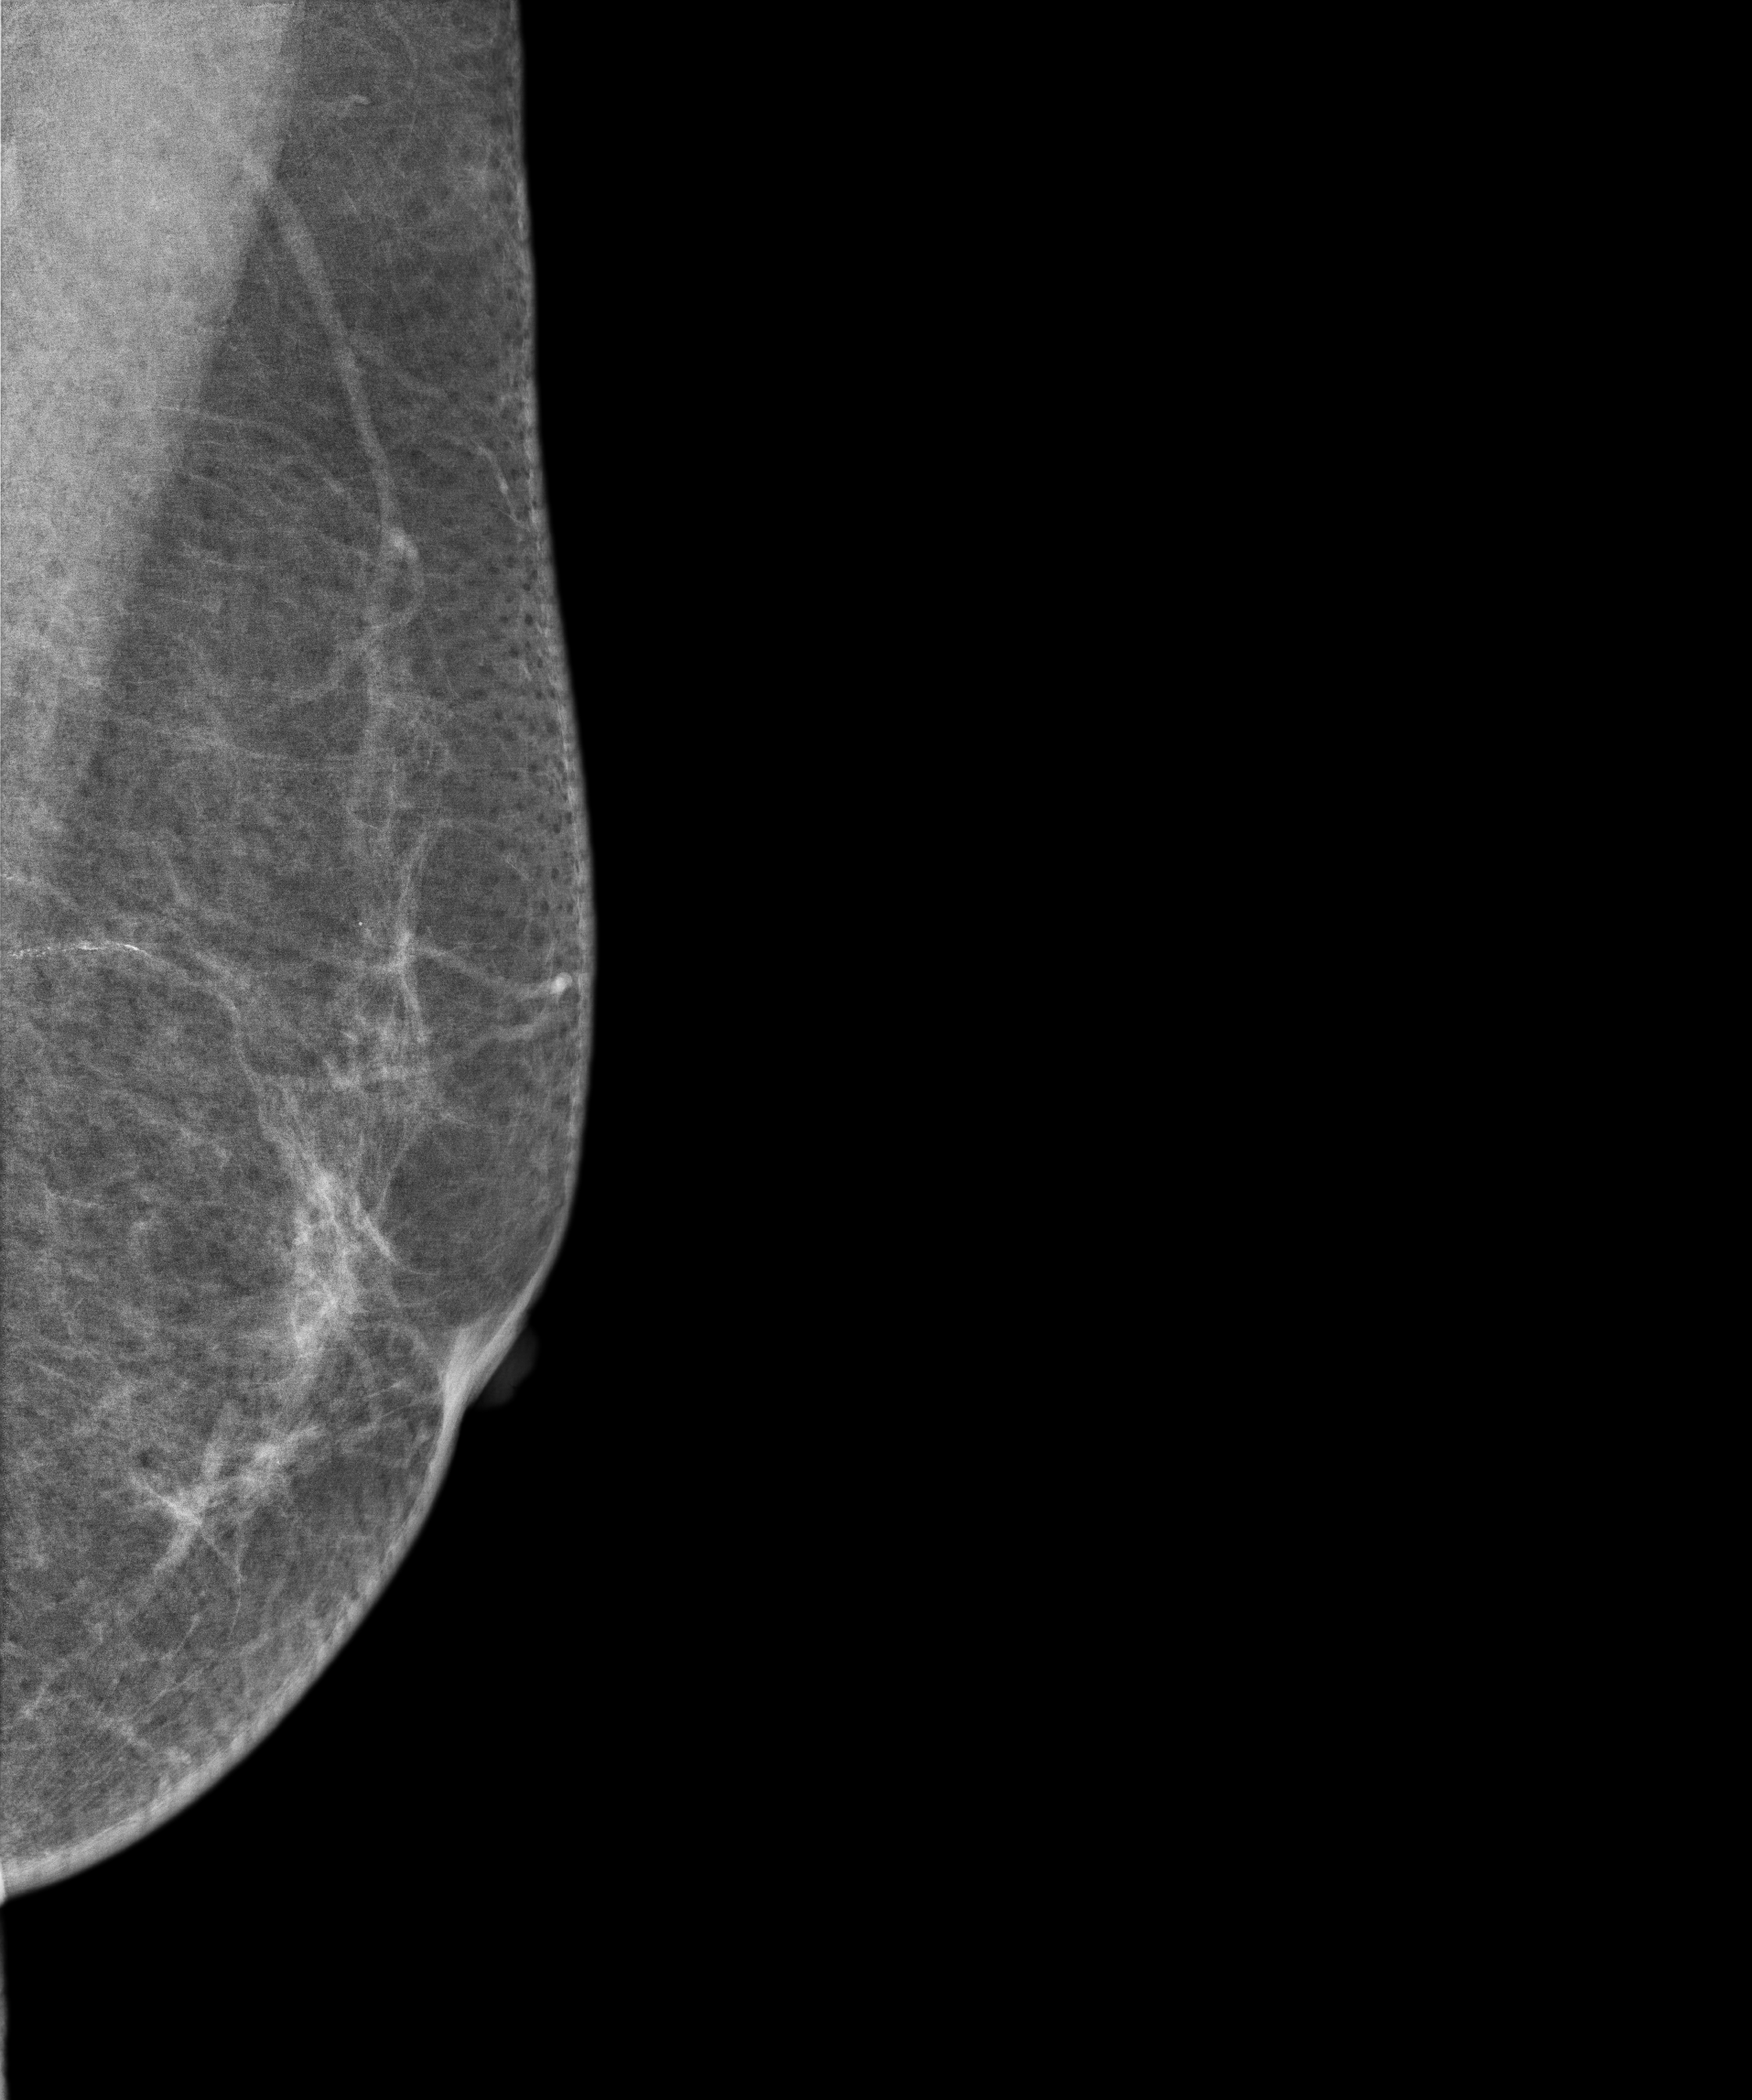
Mammogram, left breast, medio-lateral oblique view. 78 y/o patient.
Contralateral breast — no documented abnormality on this side.